Right-breast mammogram, MLO. 51-year-old patient.
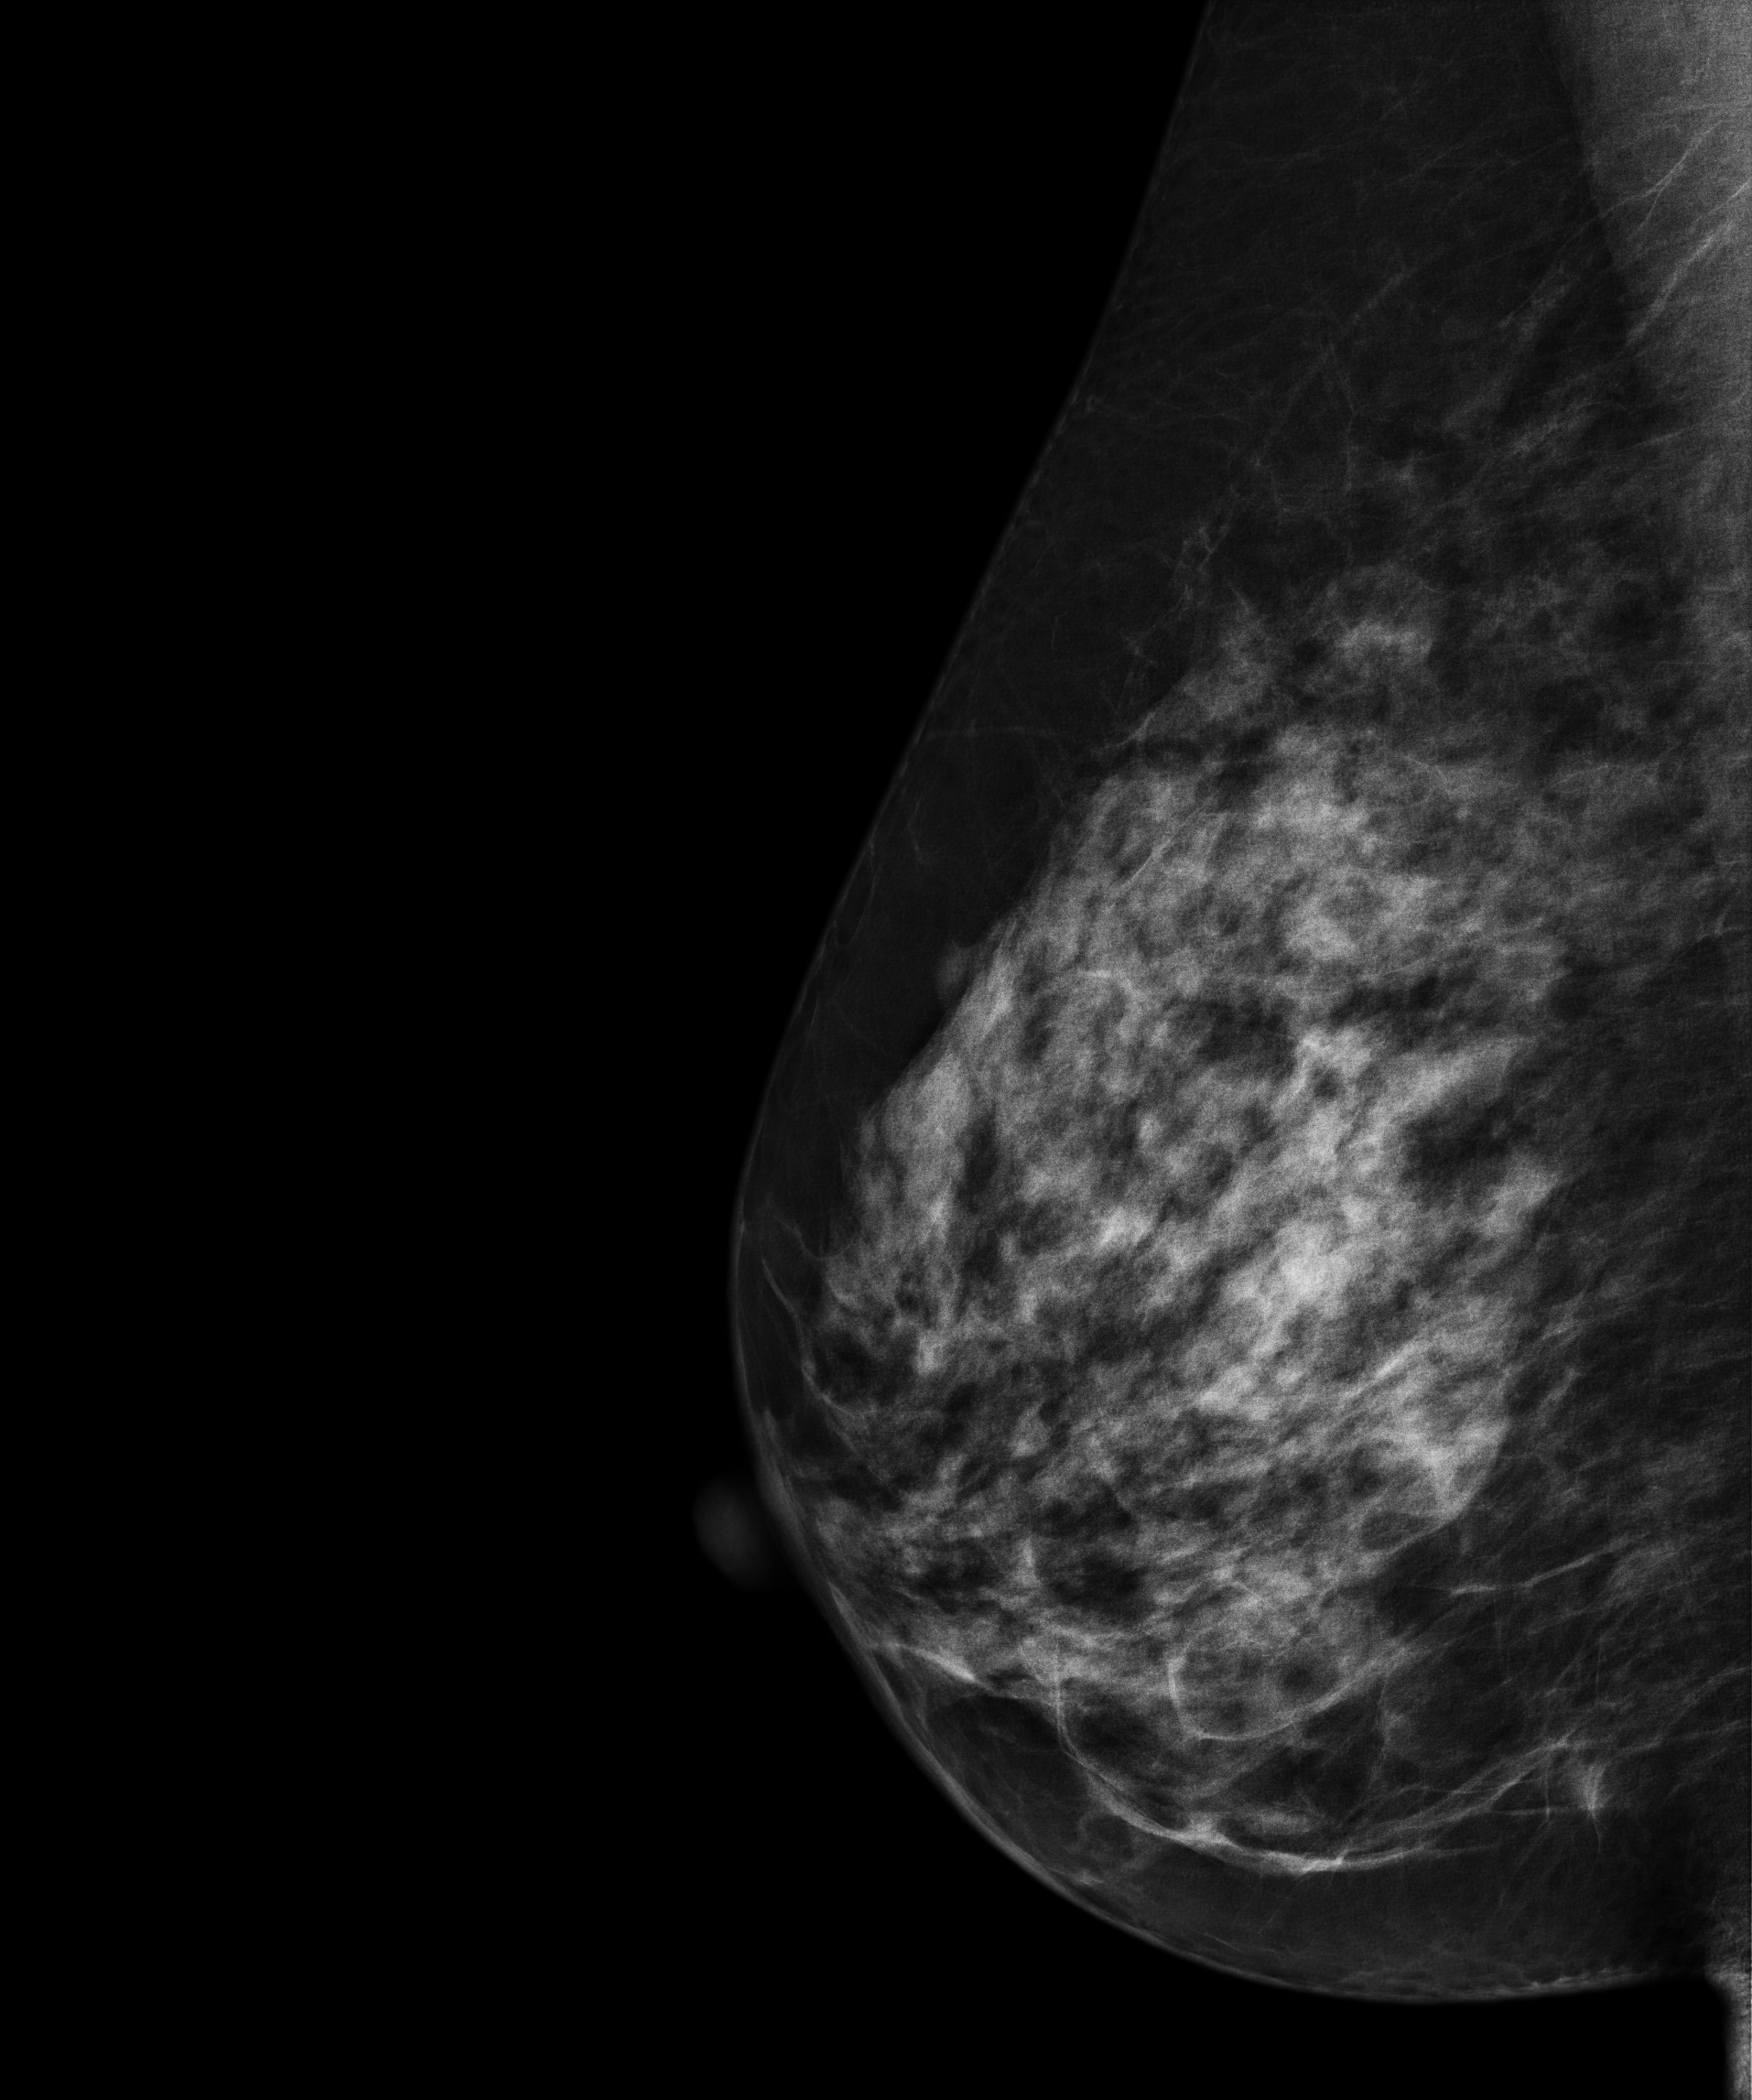
Contralateral breast — no documented abnormality on this side.